Digital mammography. Right breast, medio-lateral oblique projection. Patient age 55.
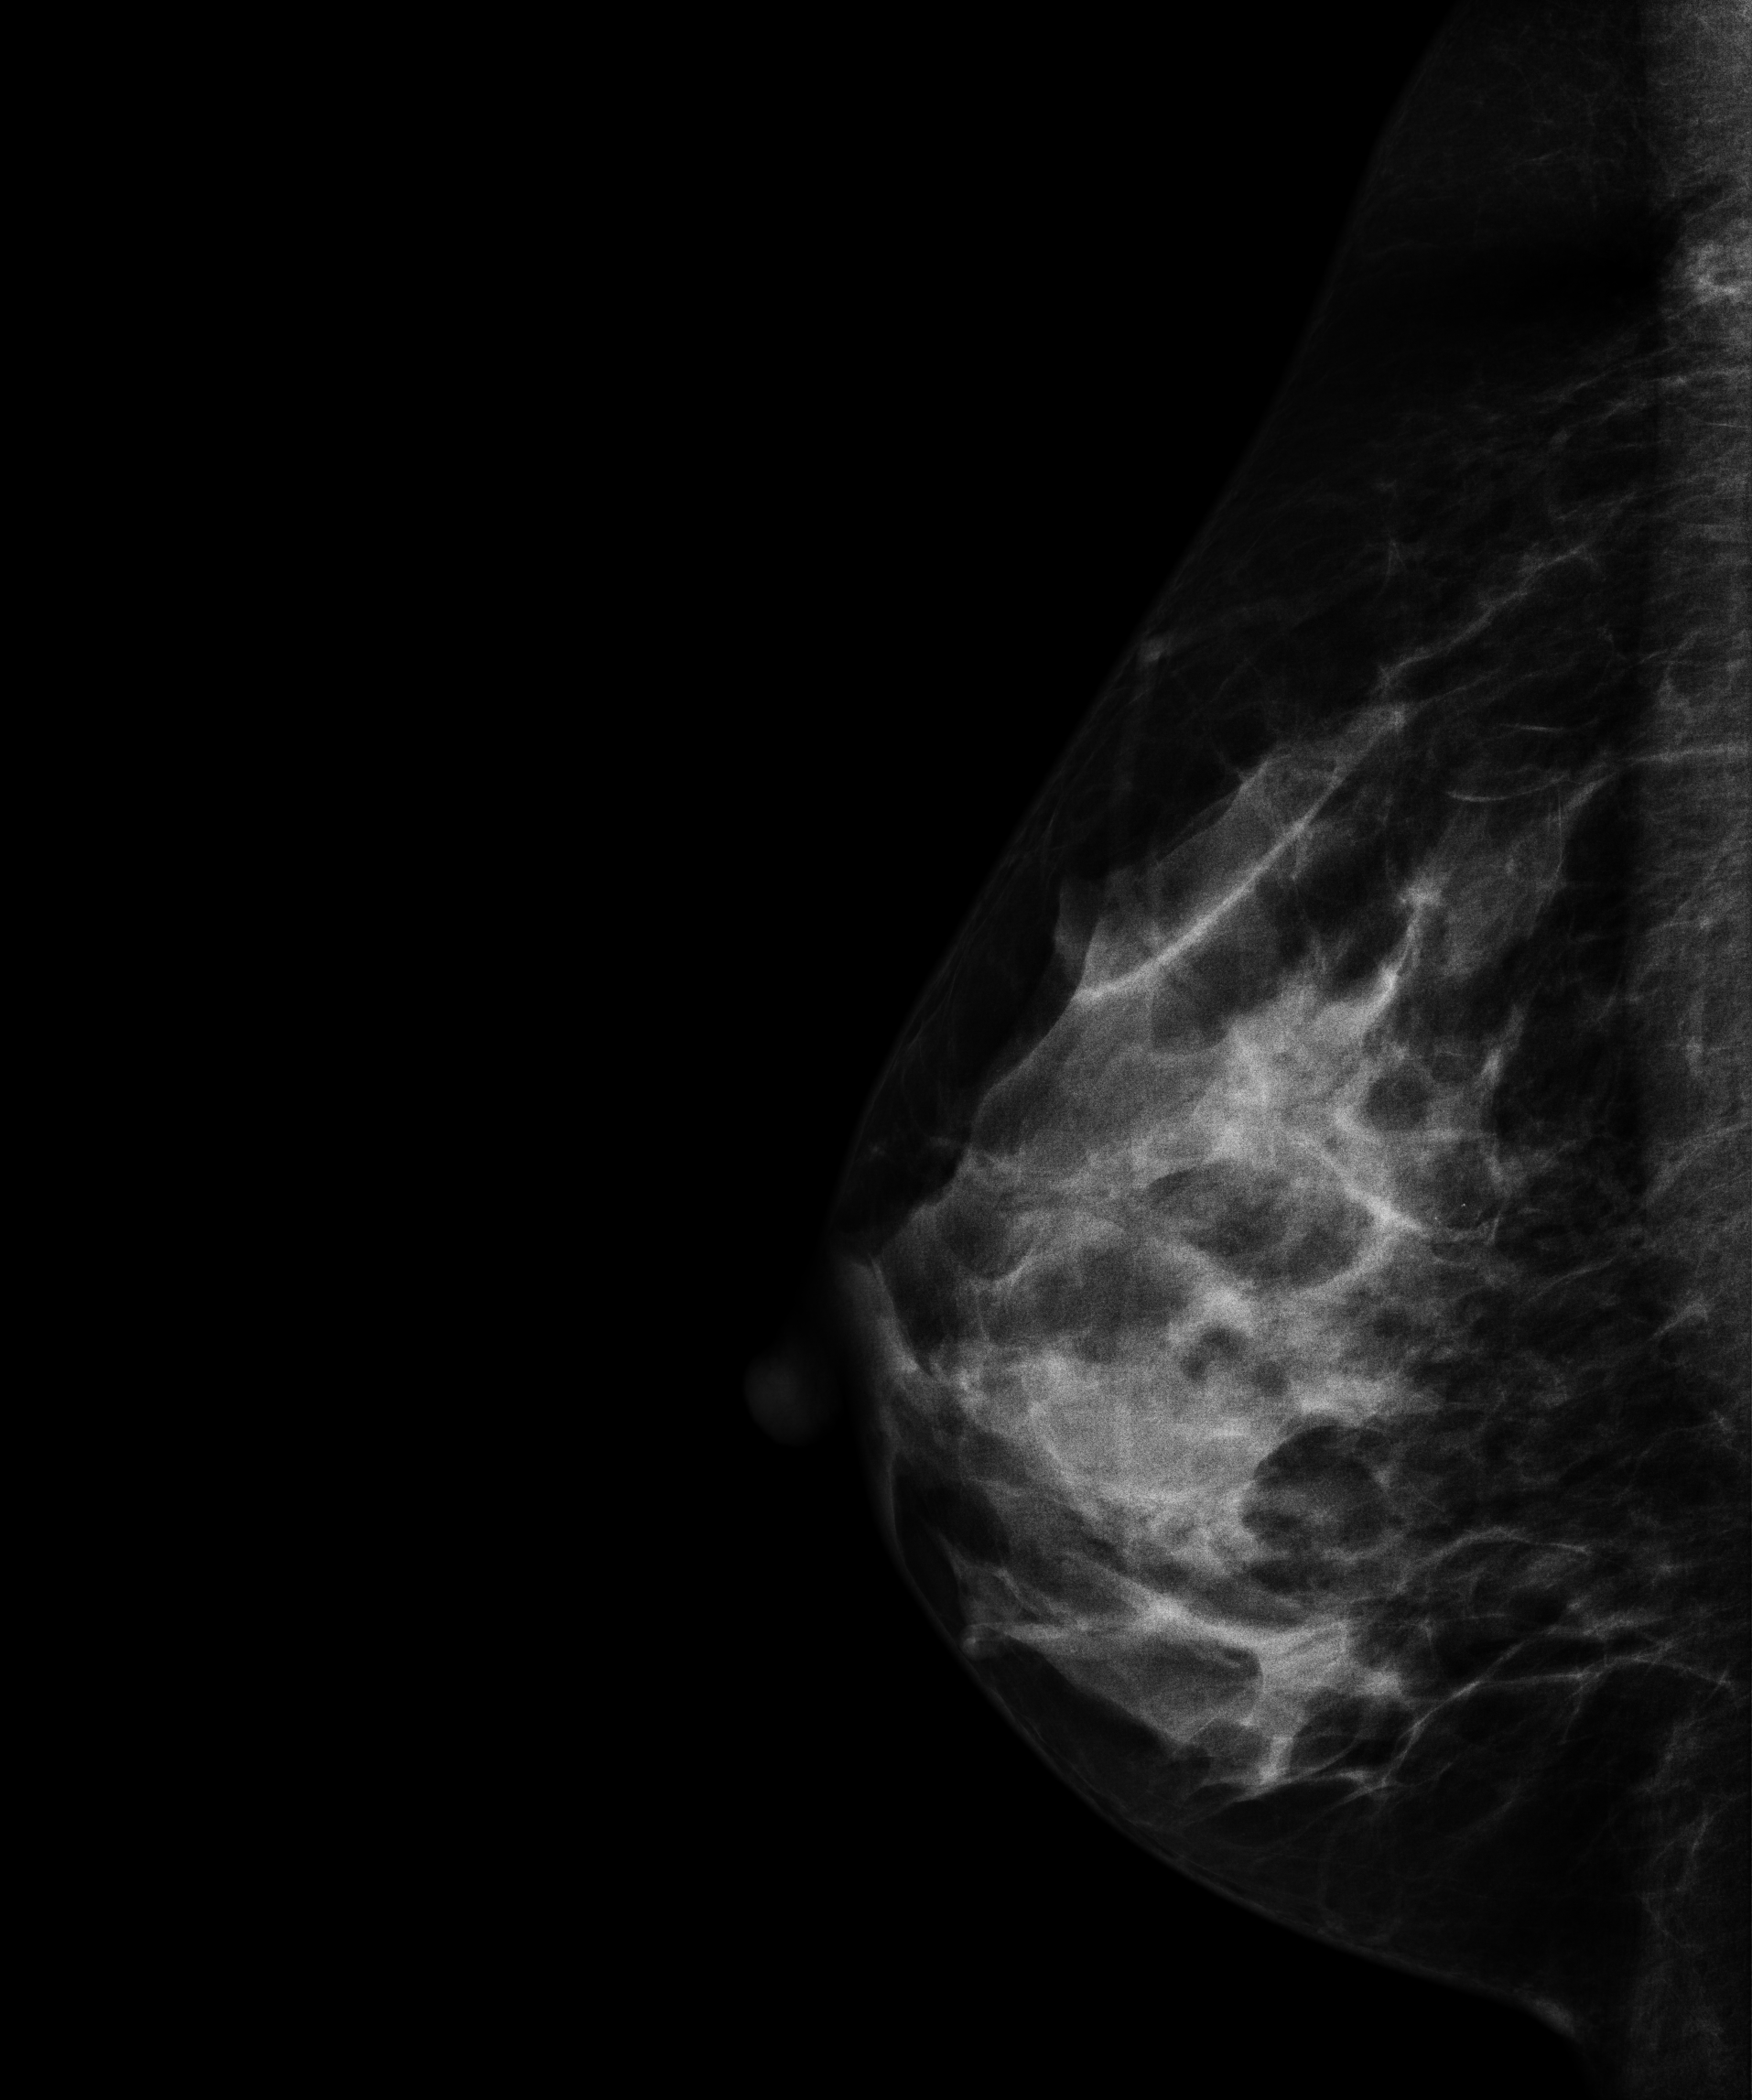
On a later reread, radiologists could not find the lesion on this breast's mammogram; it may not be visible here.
This breast has calcifications, biopsy-proven malignant.